Mammogram — left CC. 40 y/o patient.
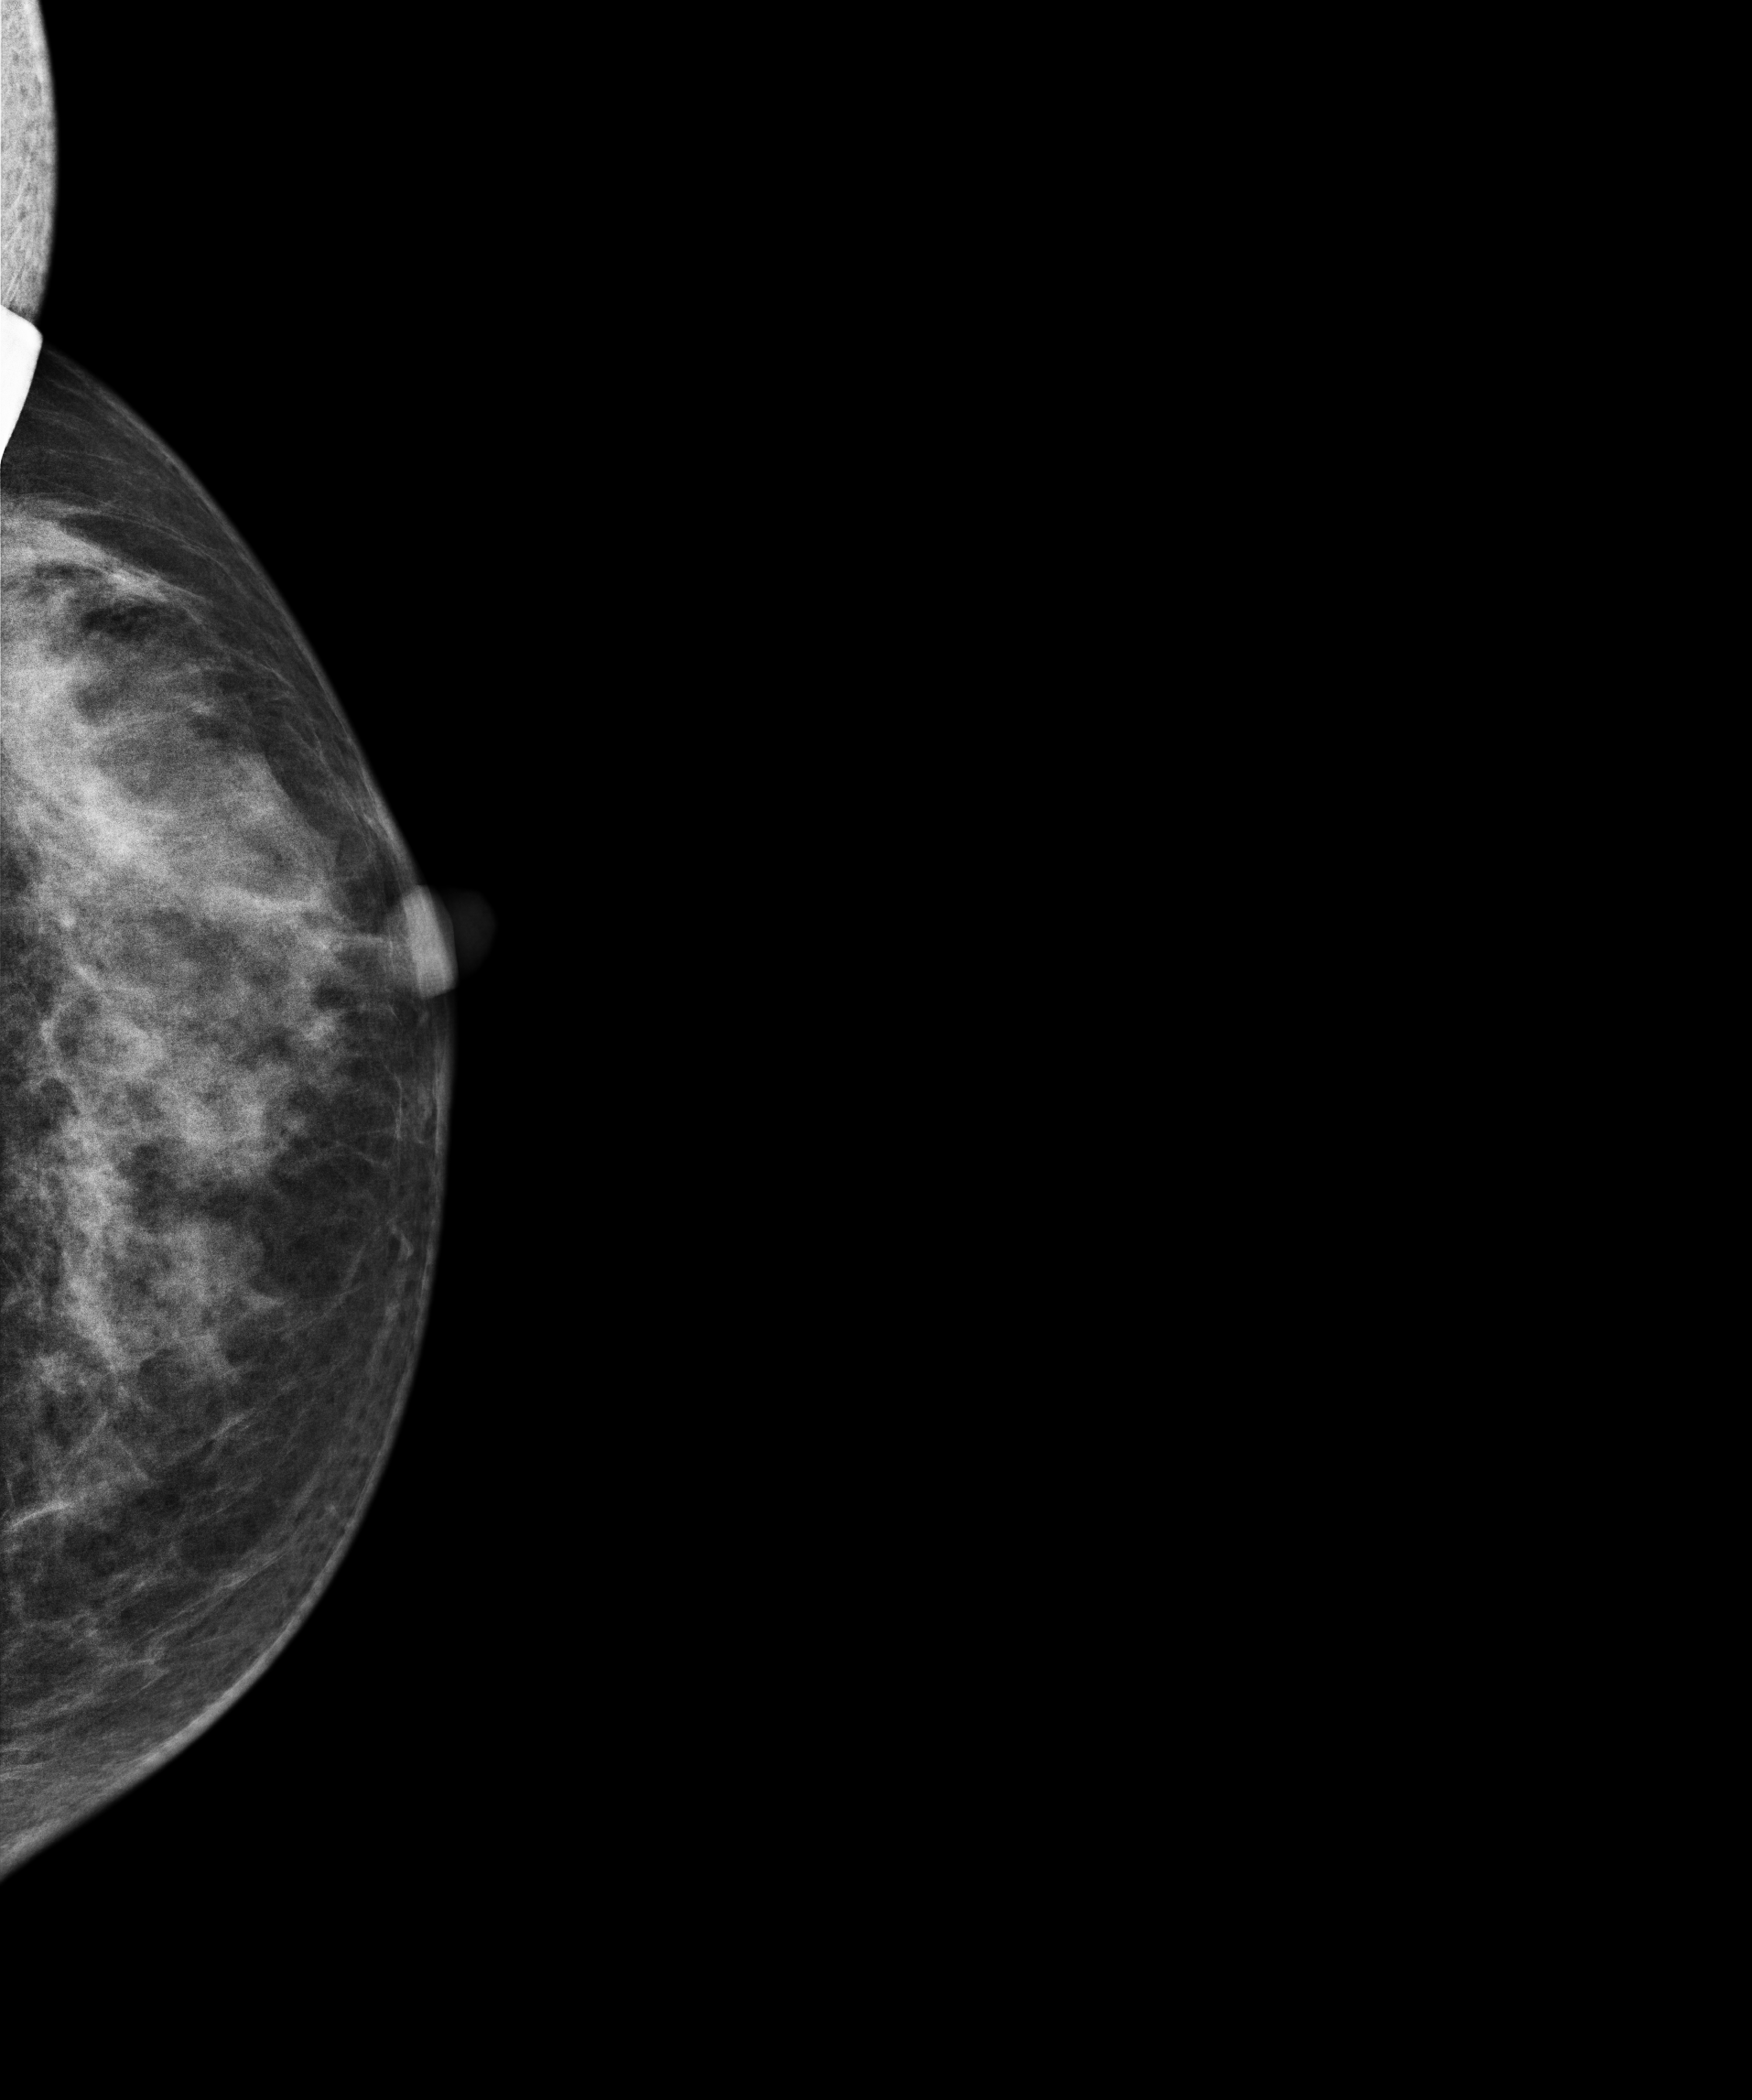
Contralateral breast — no documented abnormality on this side.